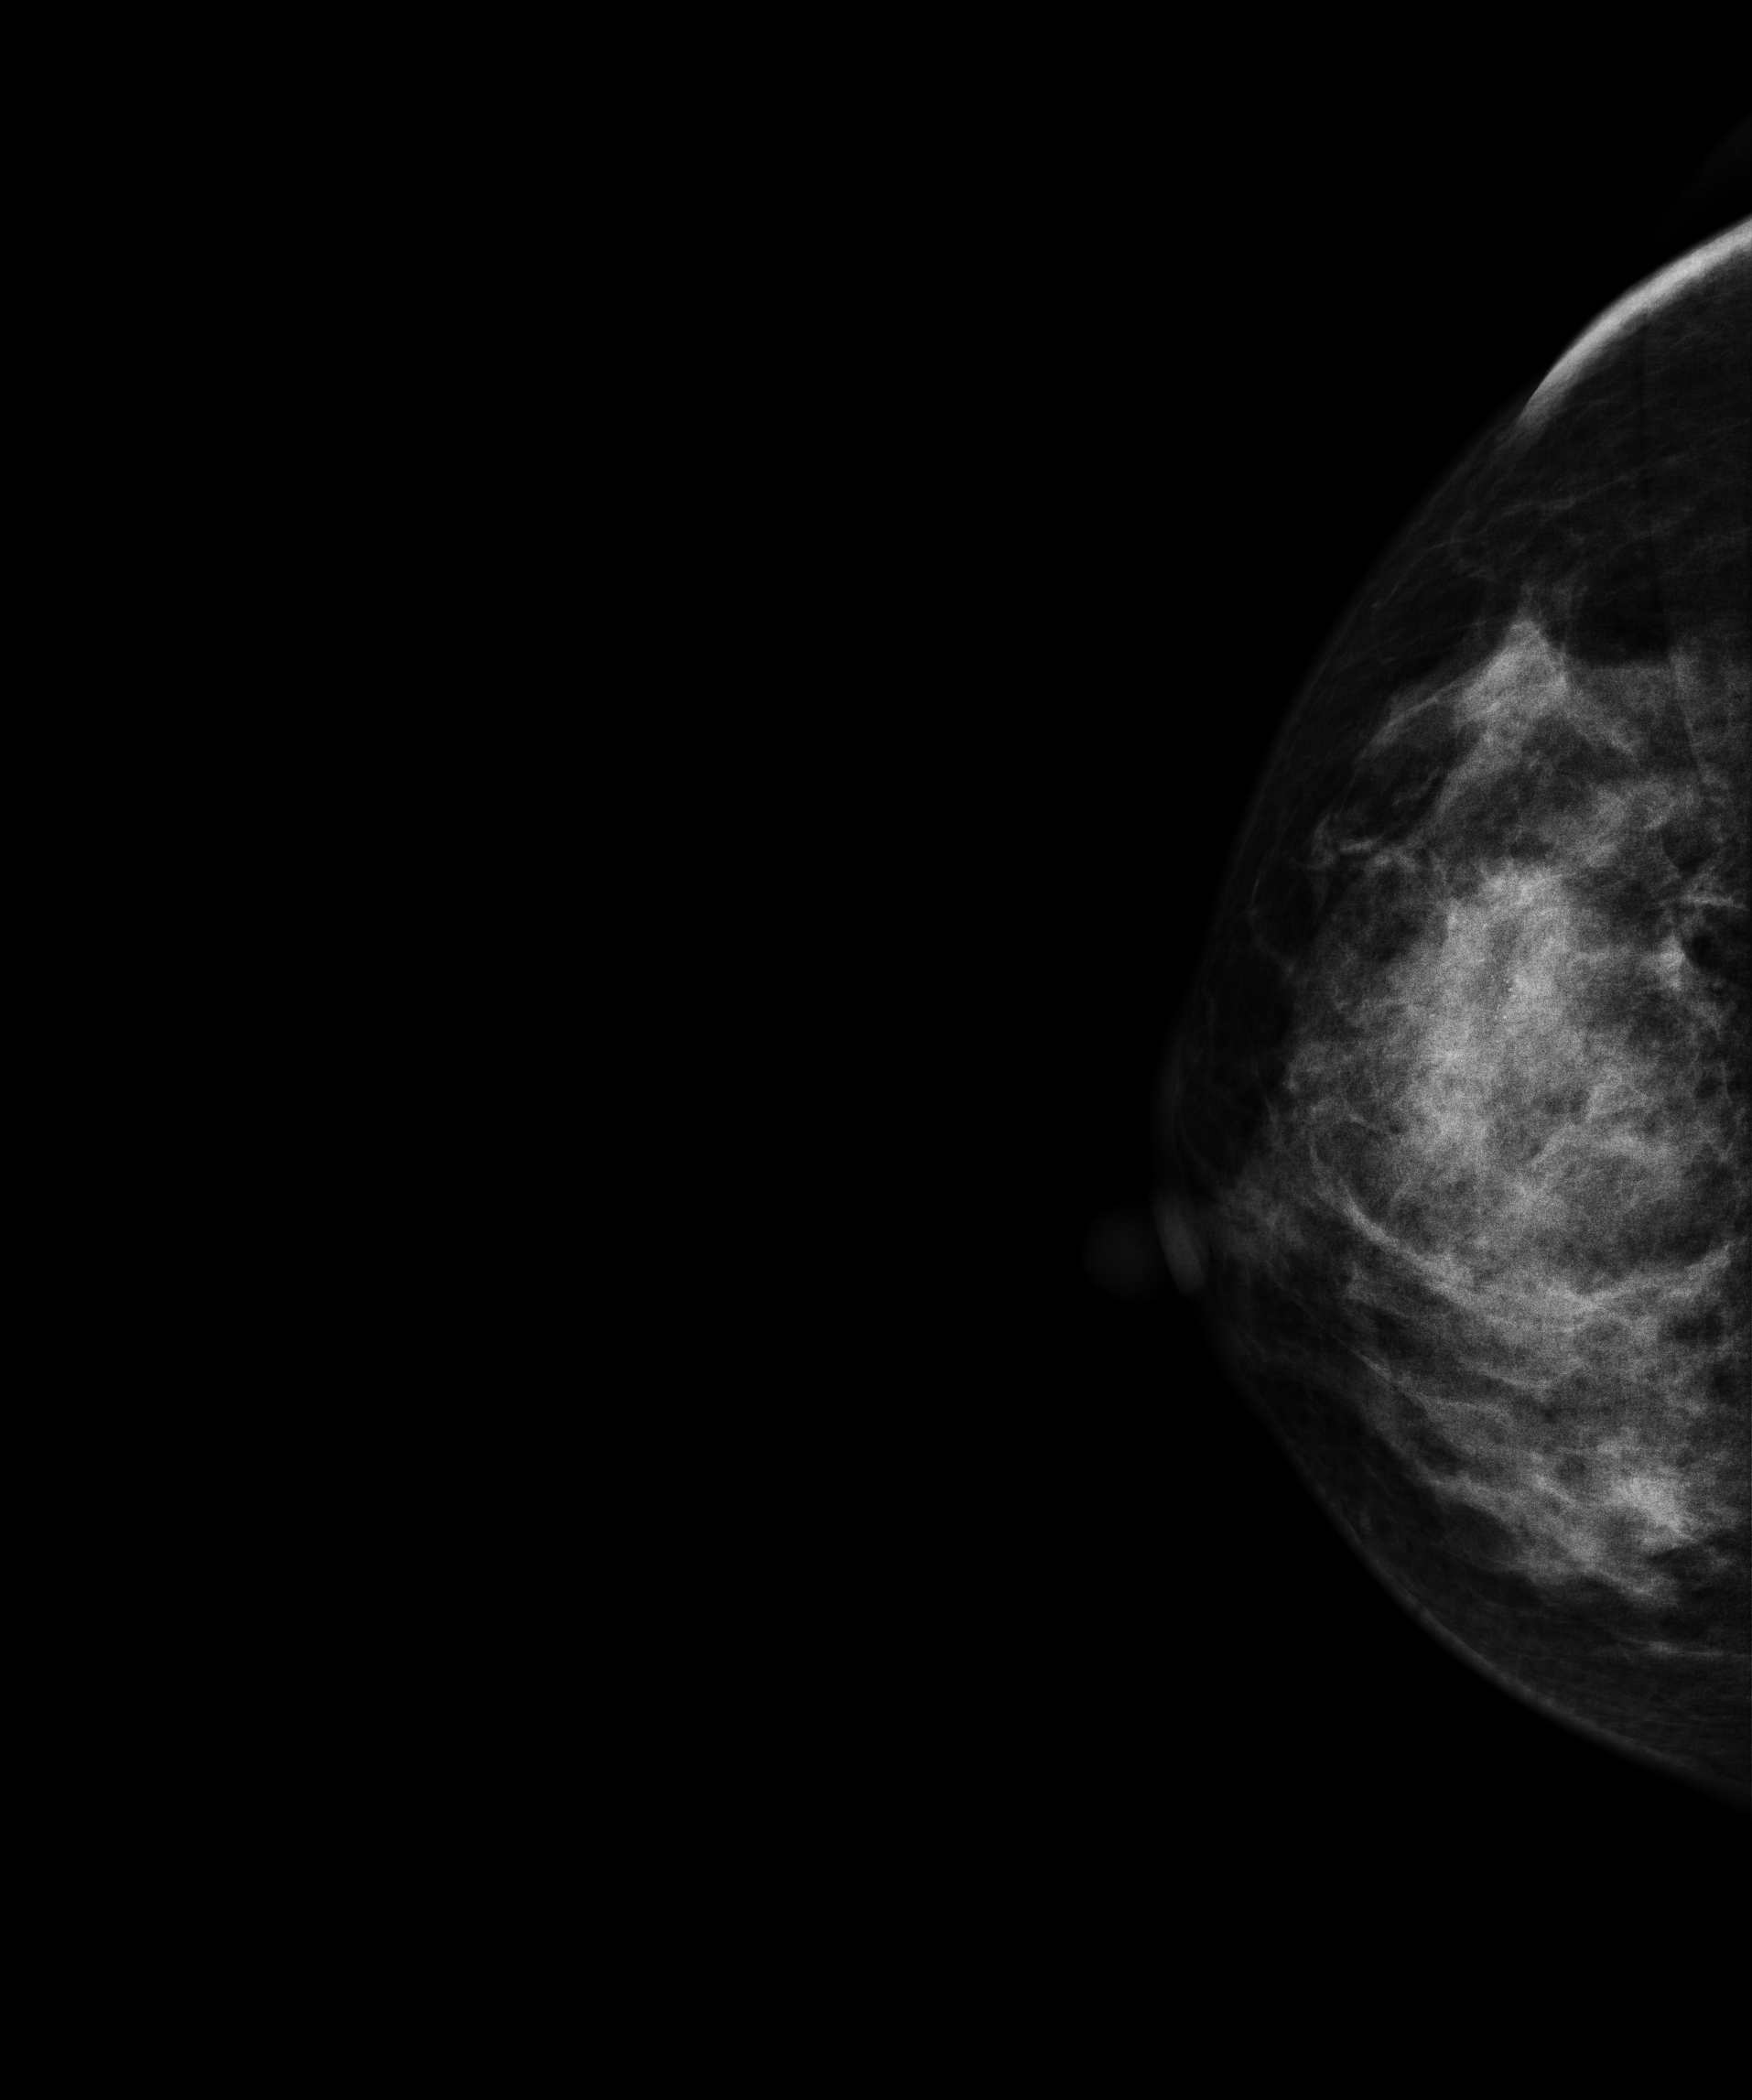
Mammogram, right breast, CC view. 43 y/o patient.
This breast has a mass and calcifications, biopsy-proven malignant.